Mammogram — right cranio-caudal. 46 y/o patient.
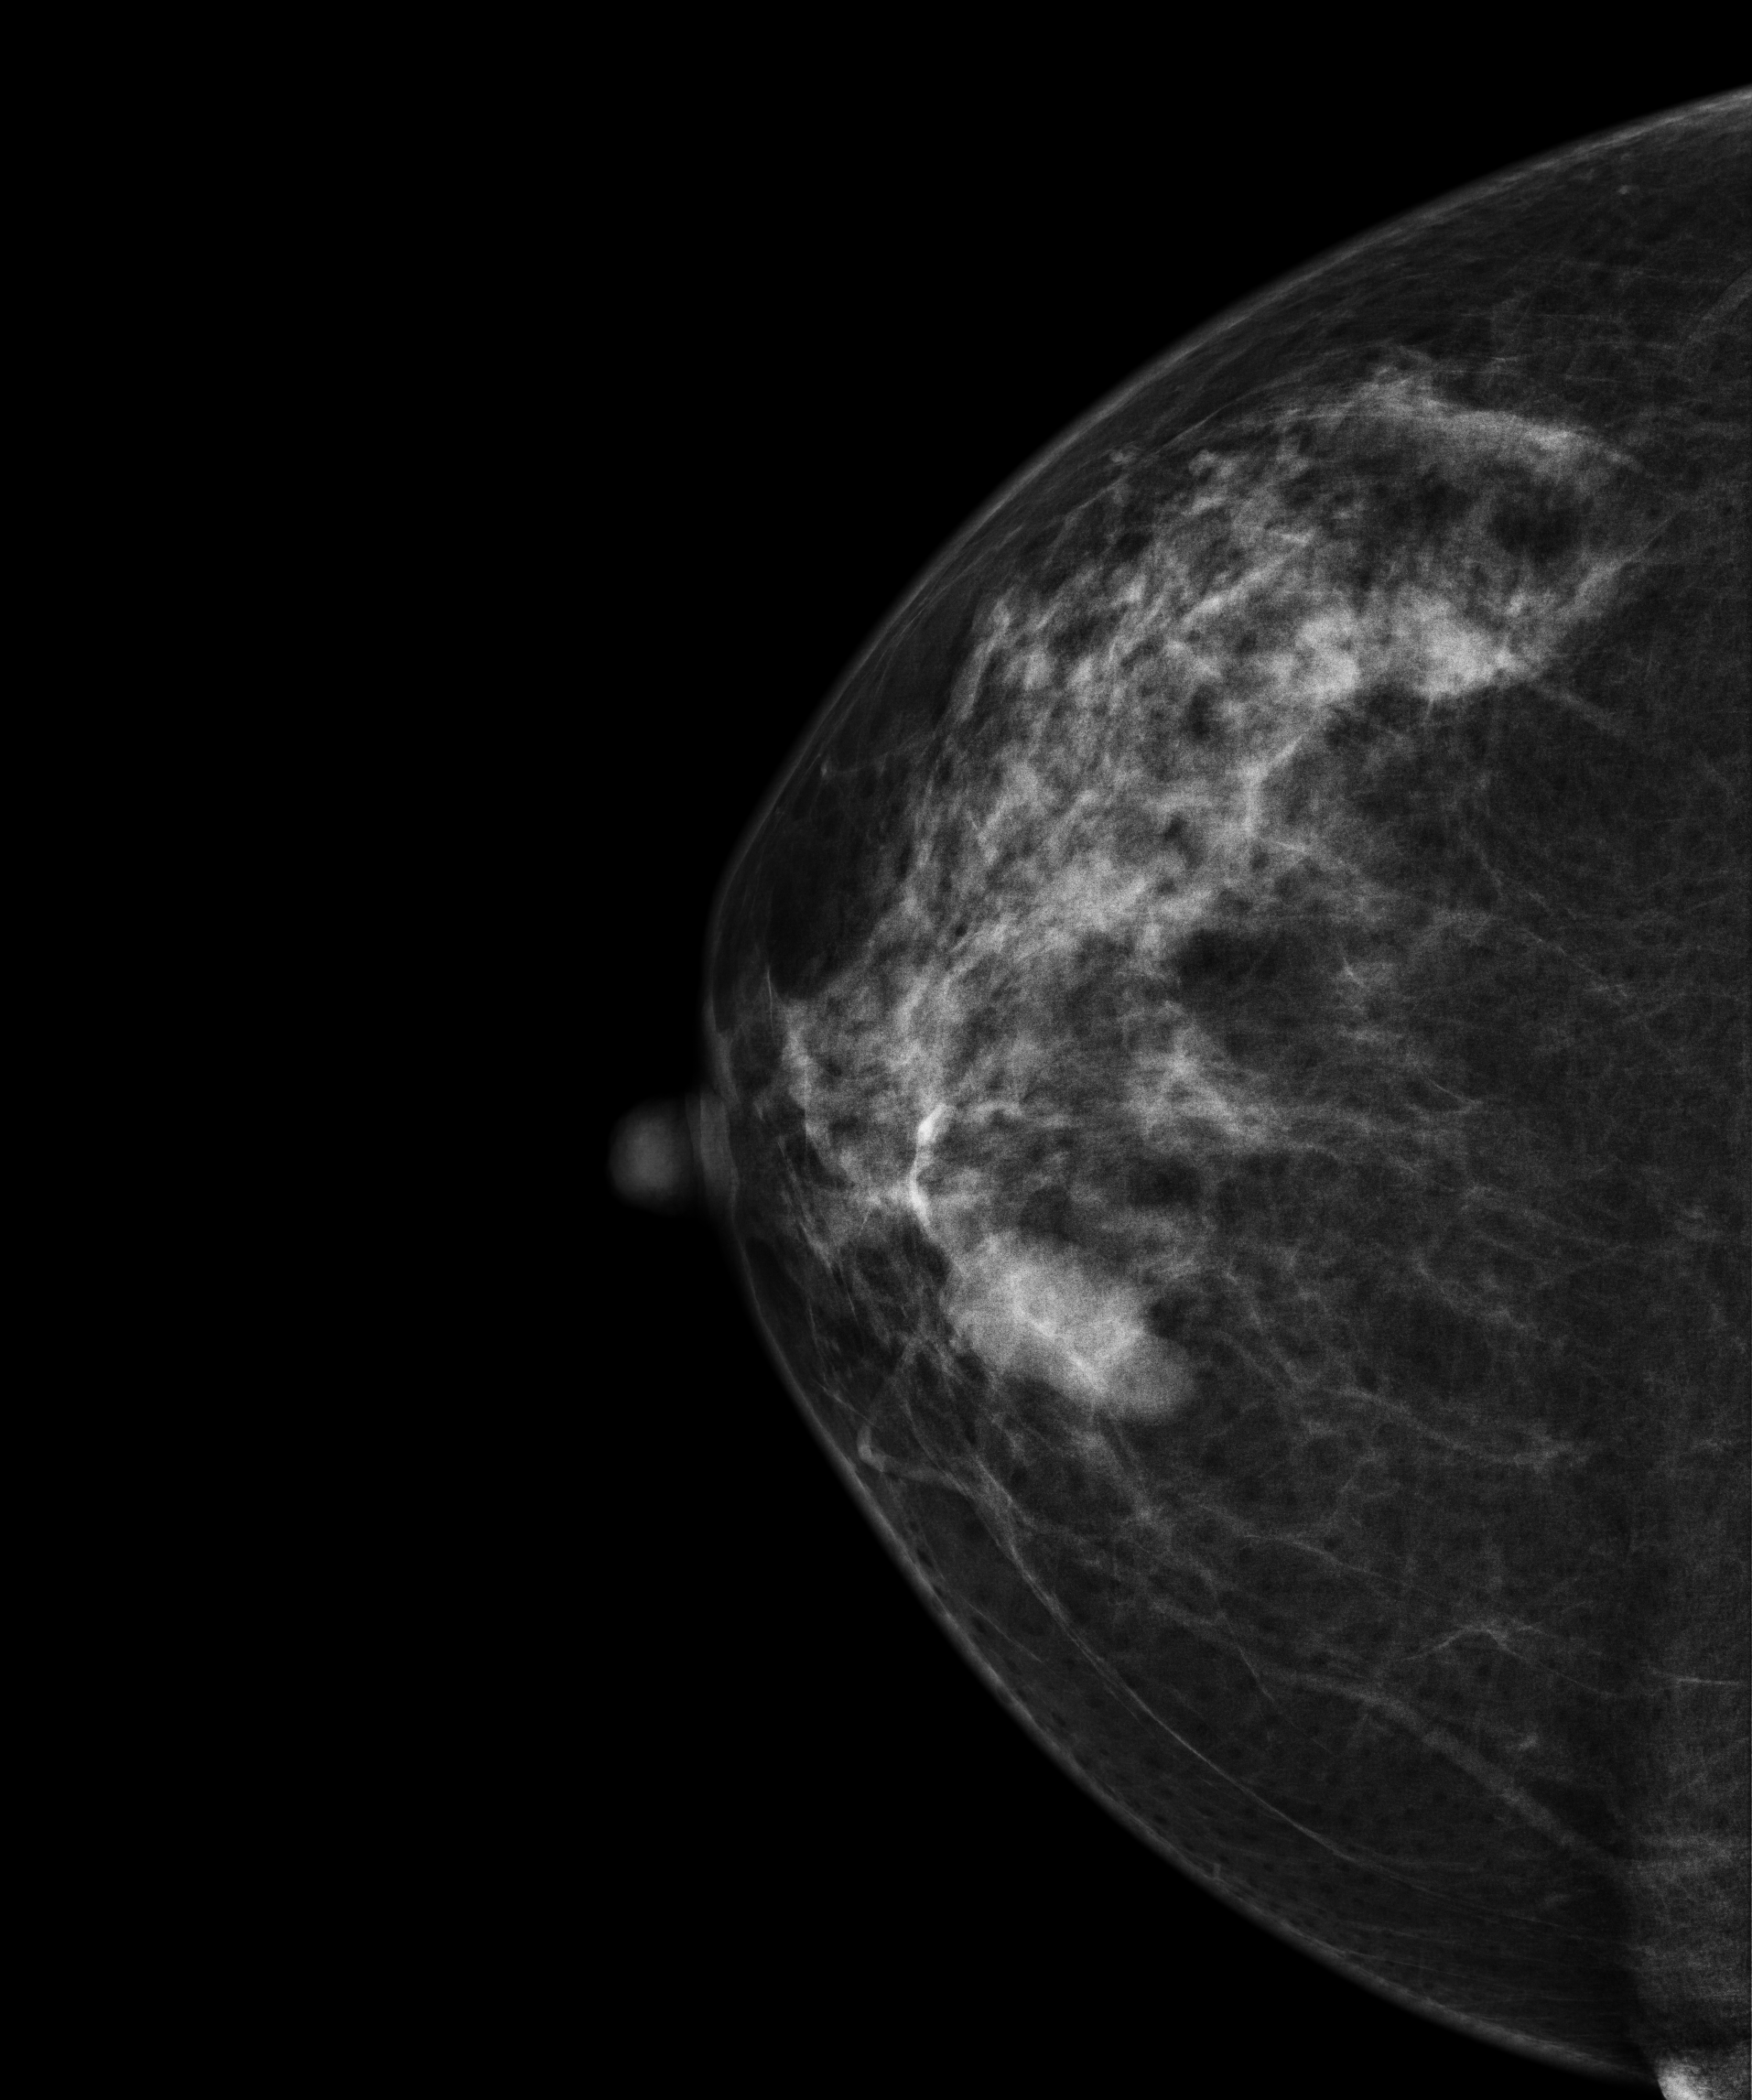
This breast has a mass, histologically confirmed benign.